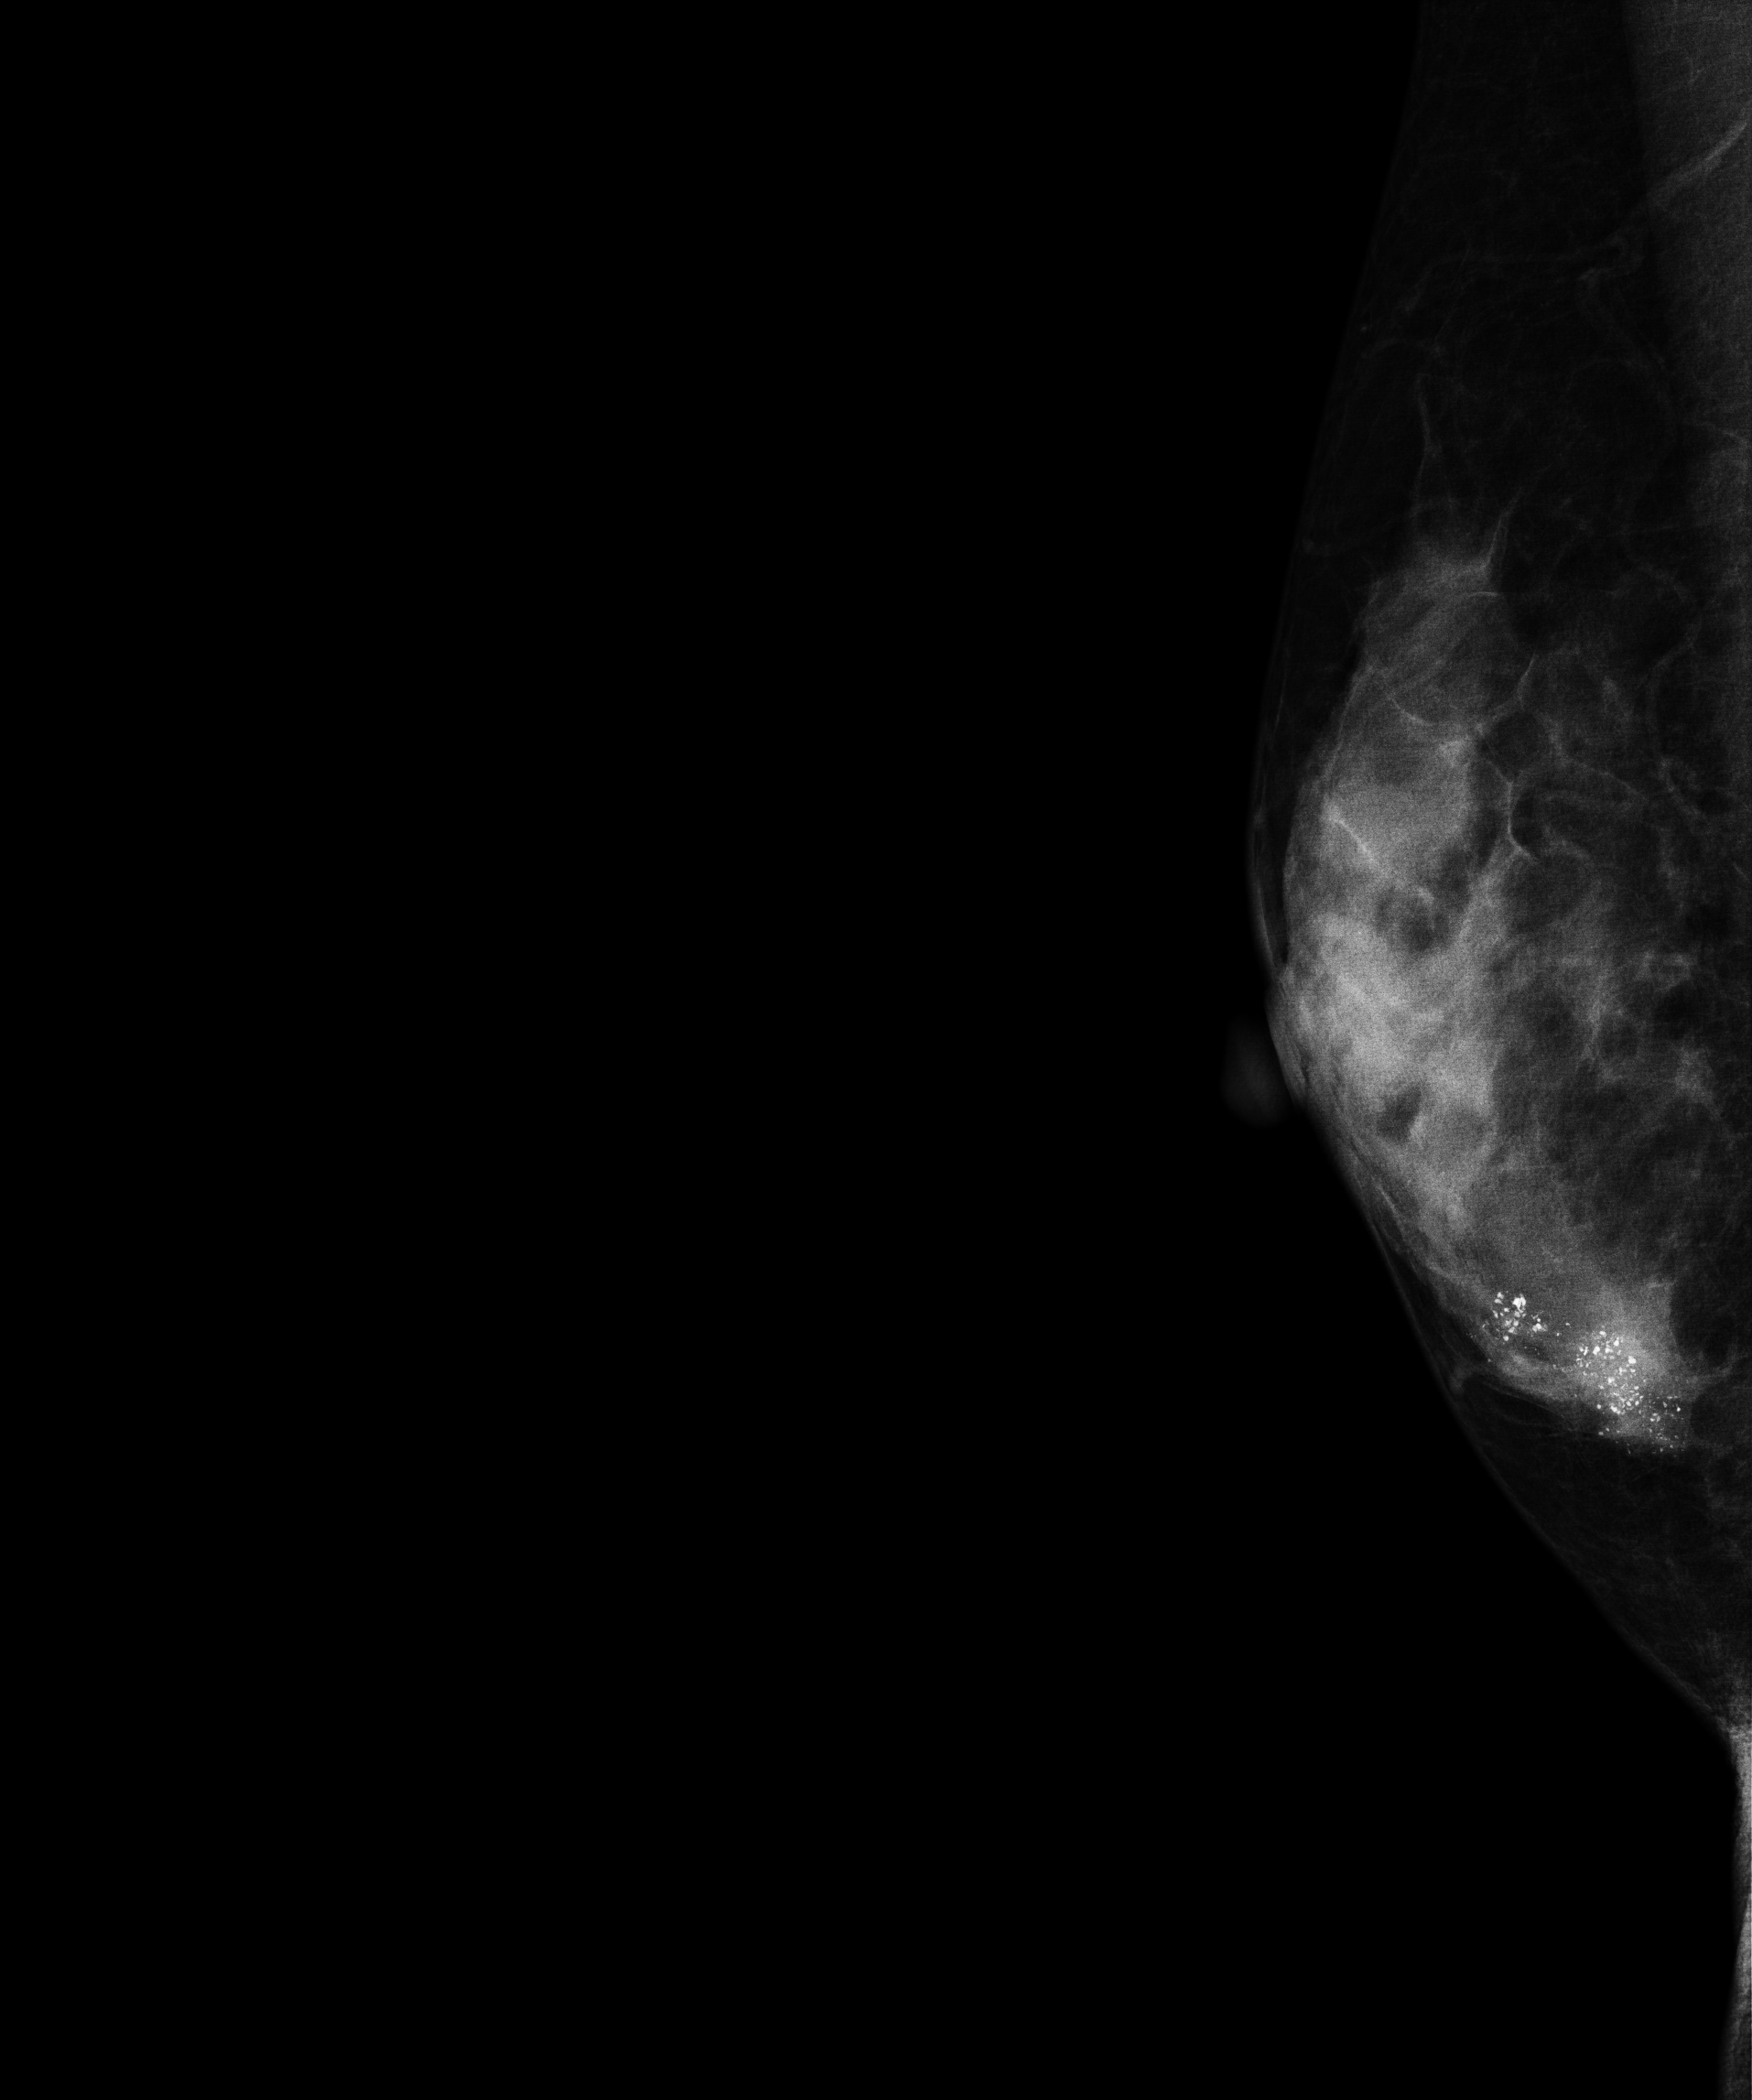
Mammogram — right medio-lateral oblique. 40-year-old patient.
This breast has a mass and calcifications, histologically confirmed malignant. Molecular subtype: luminal A.